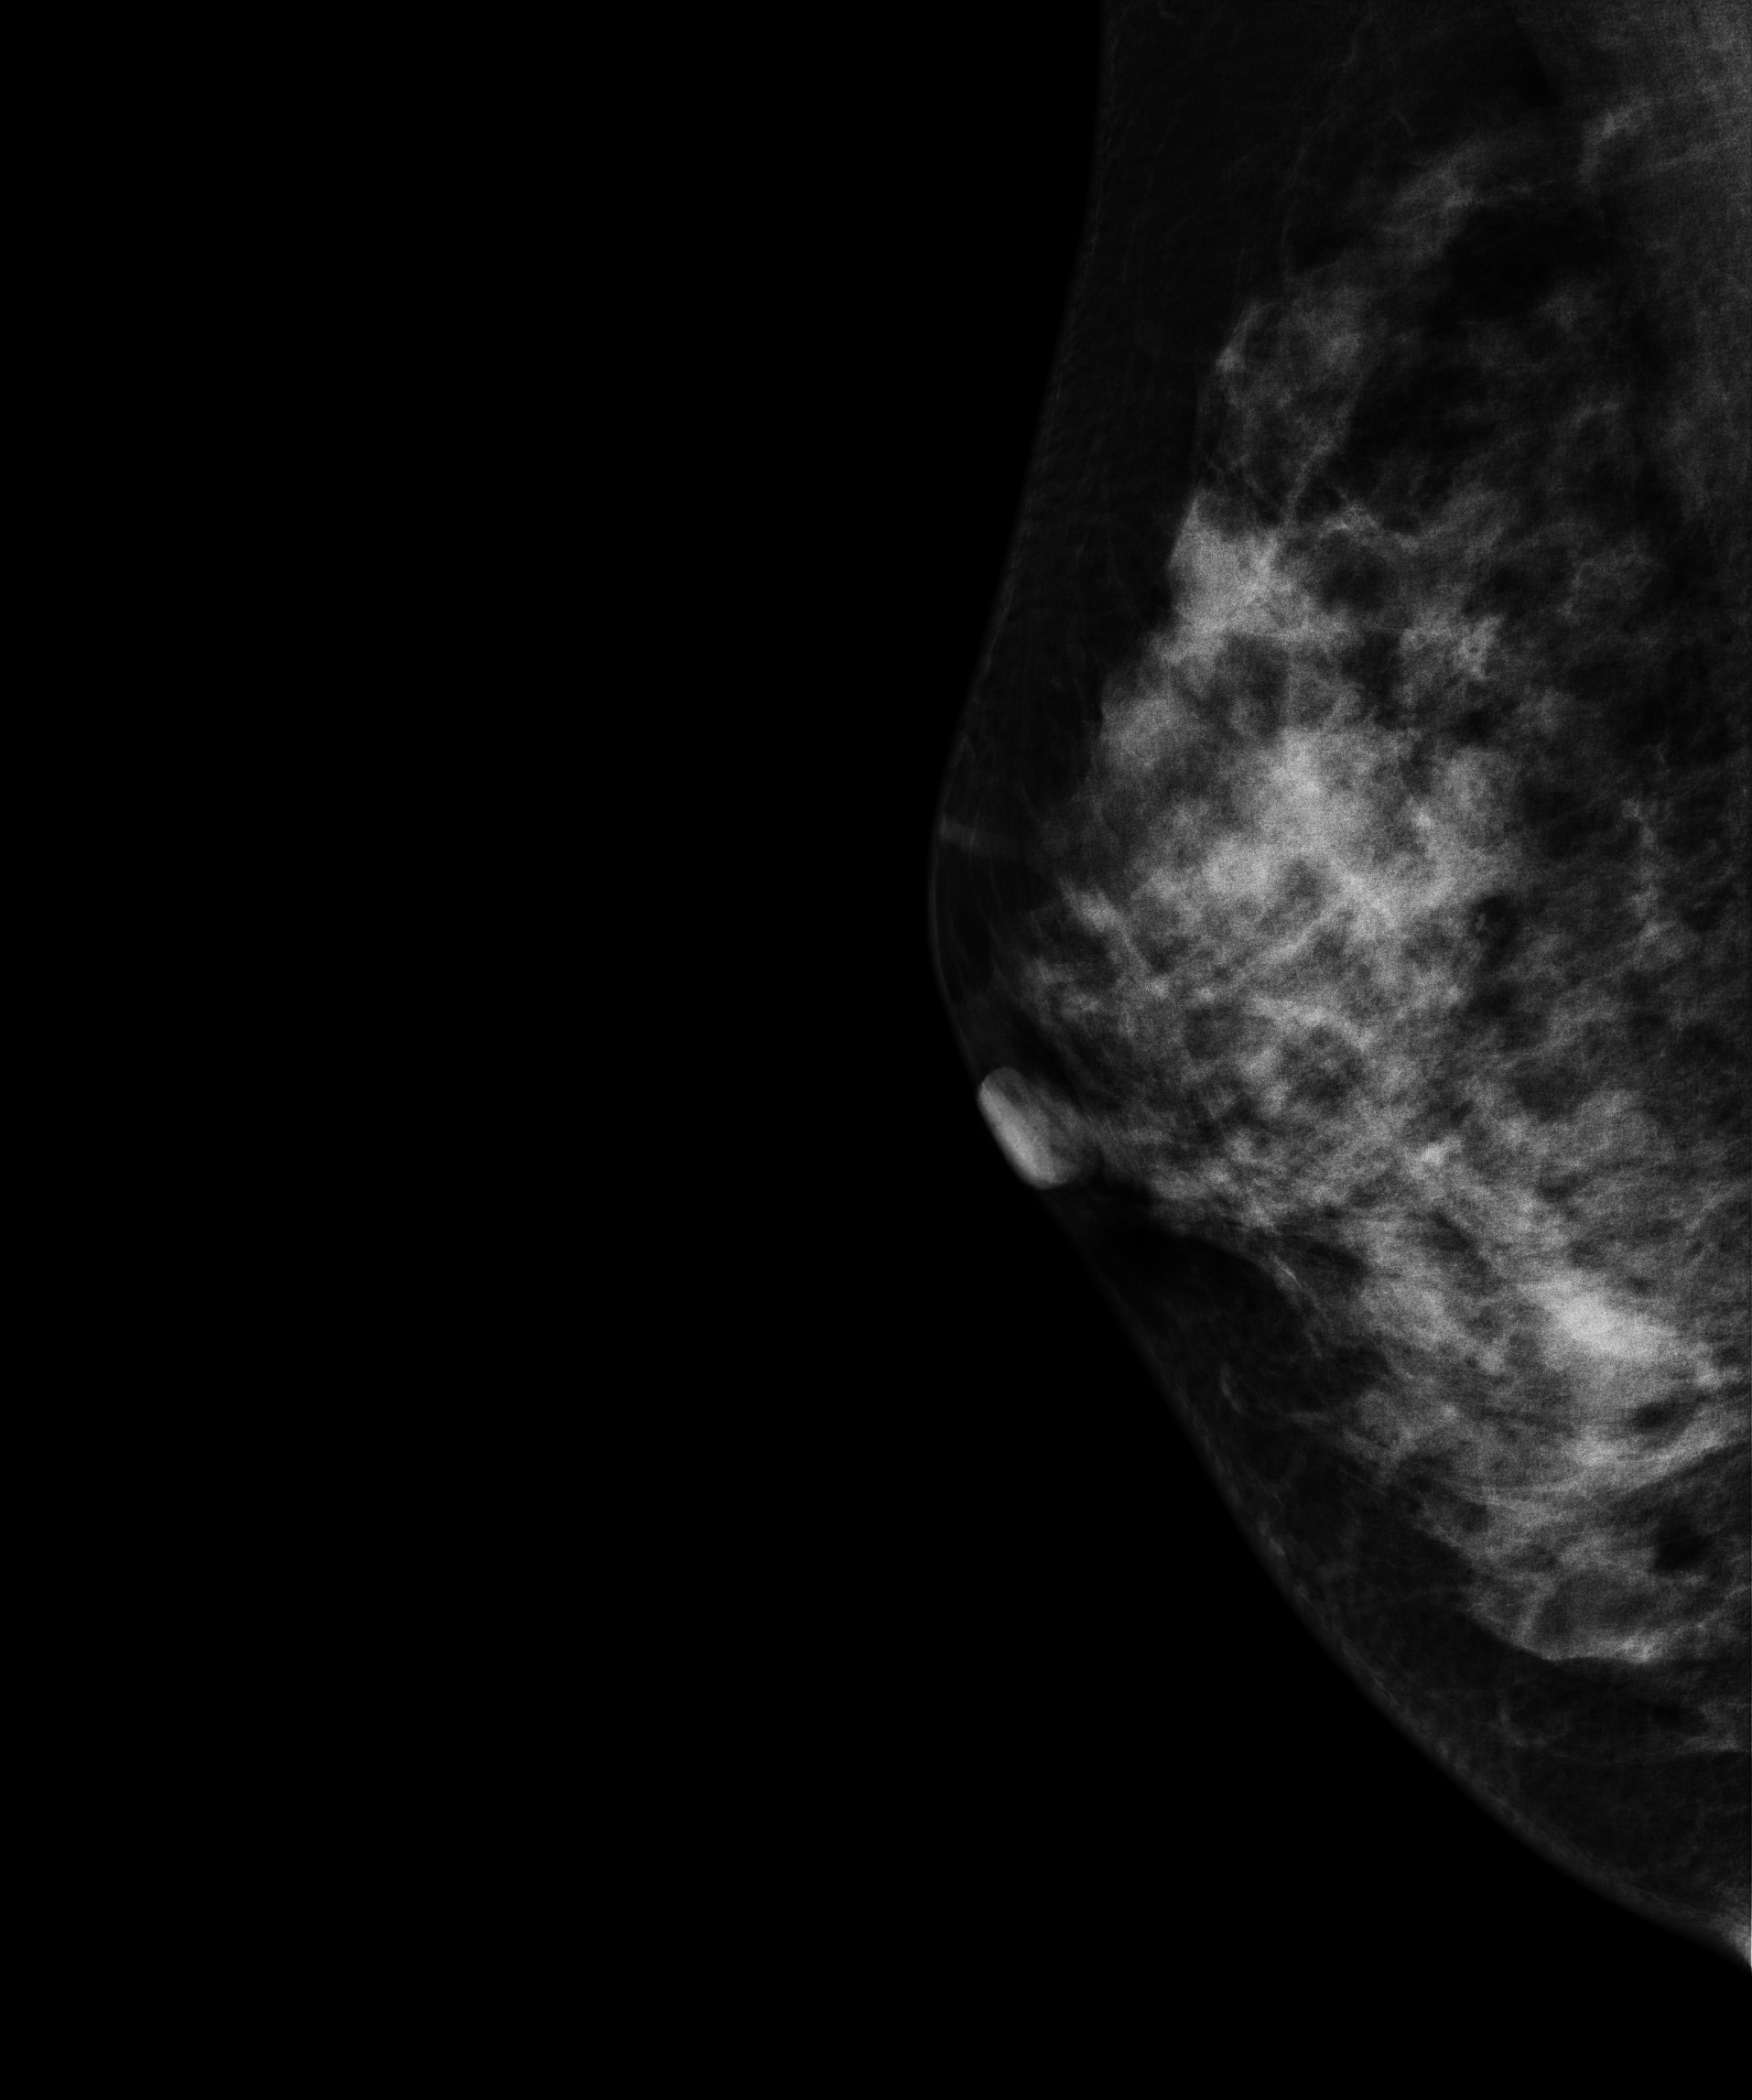
Digital mammography. Right breast, MLO projection. Patient age 43.
Contralateral breast — no documented abnormality on this side.